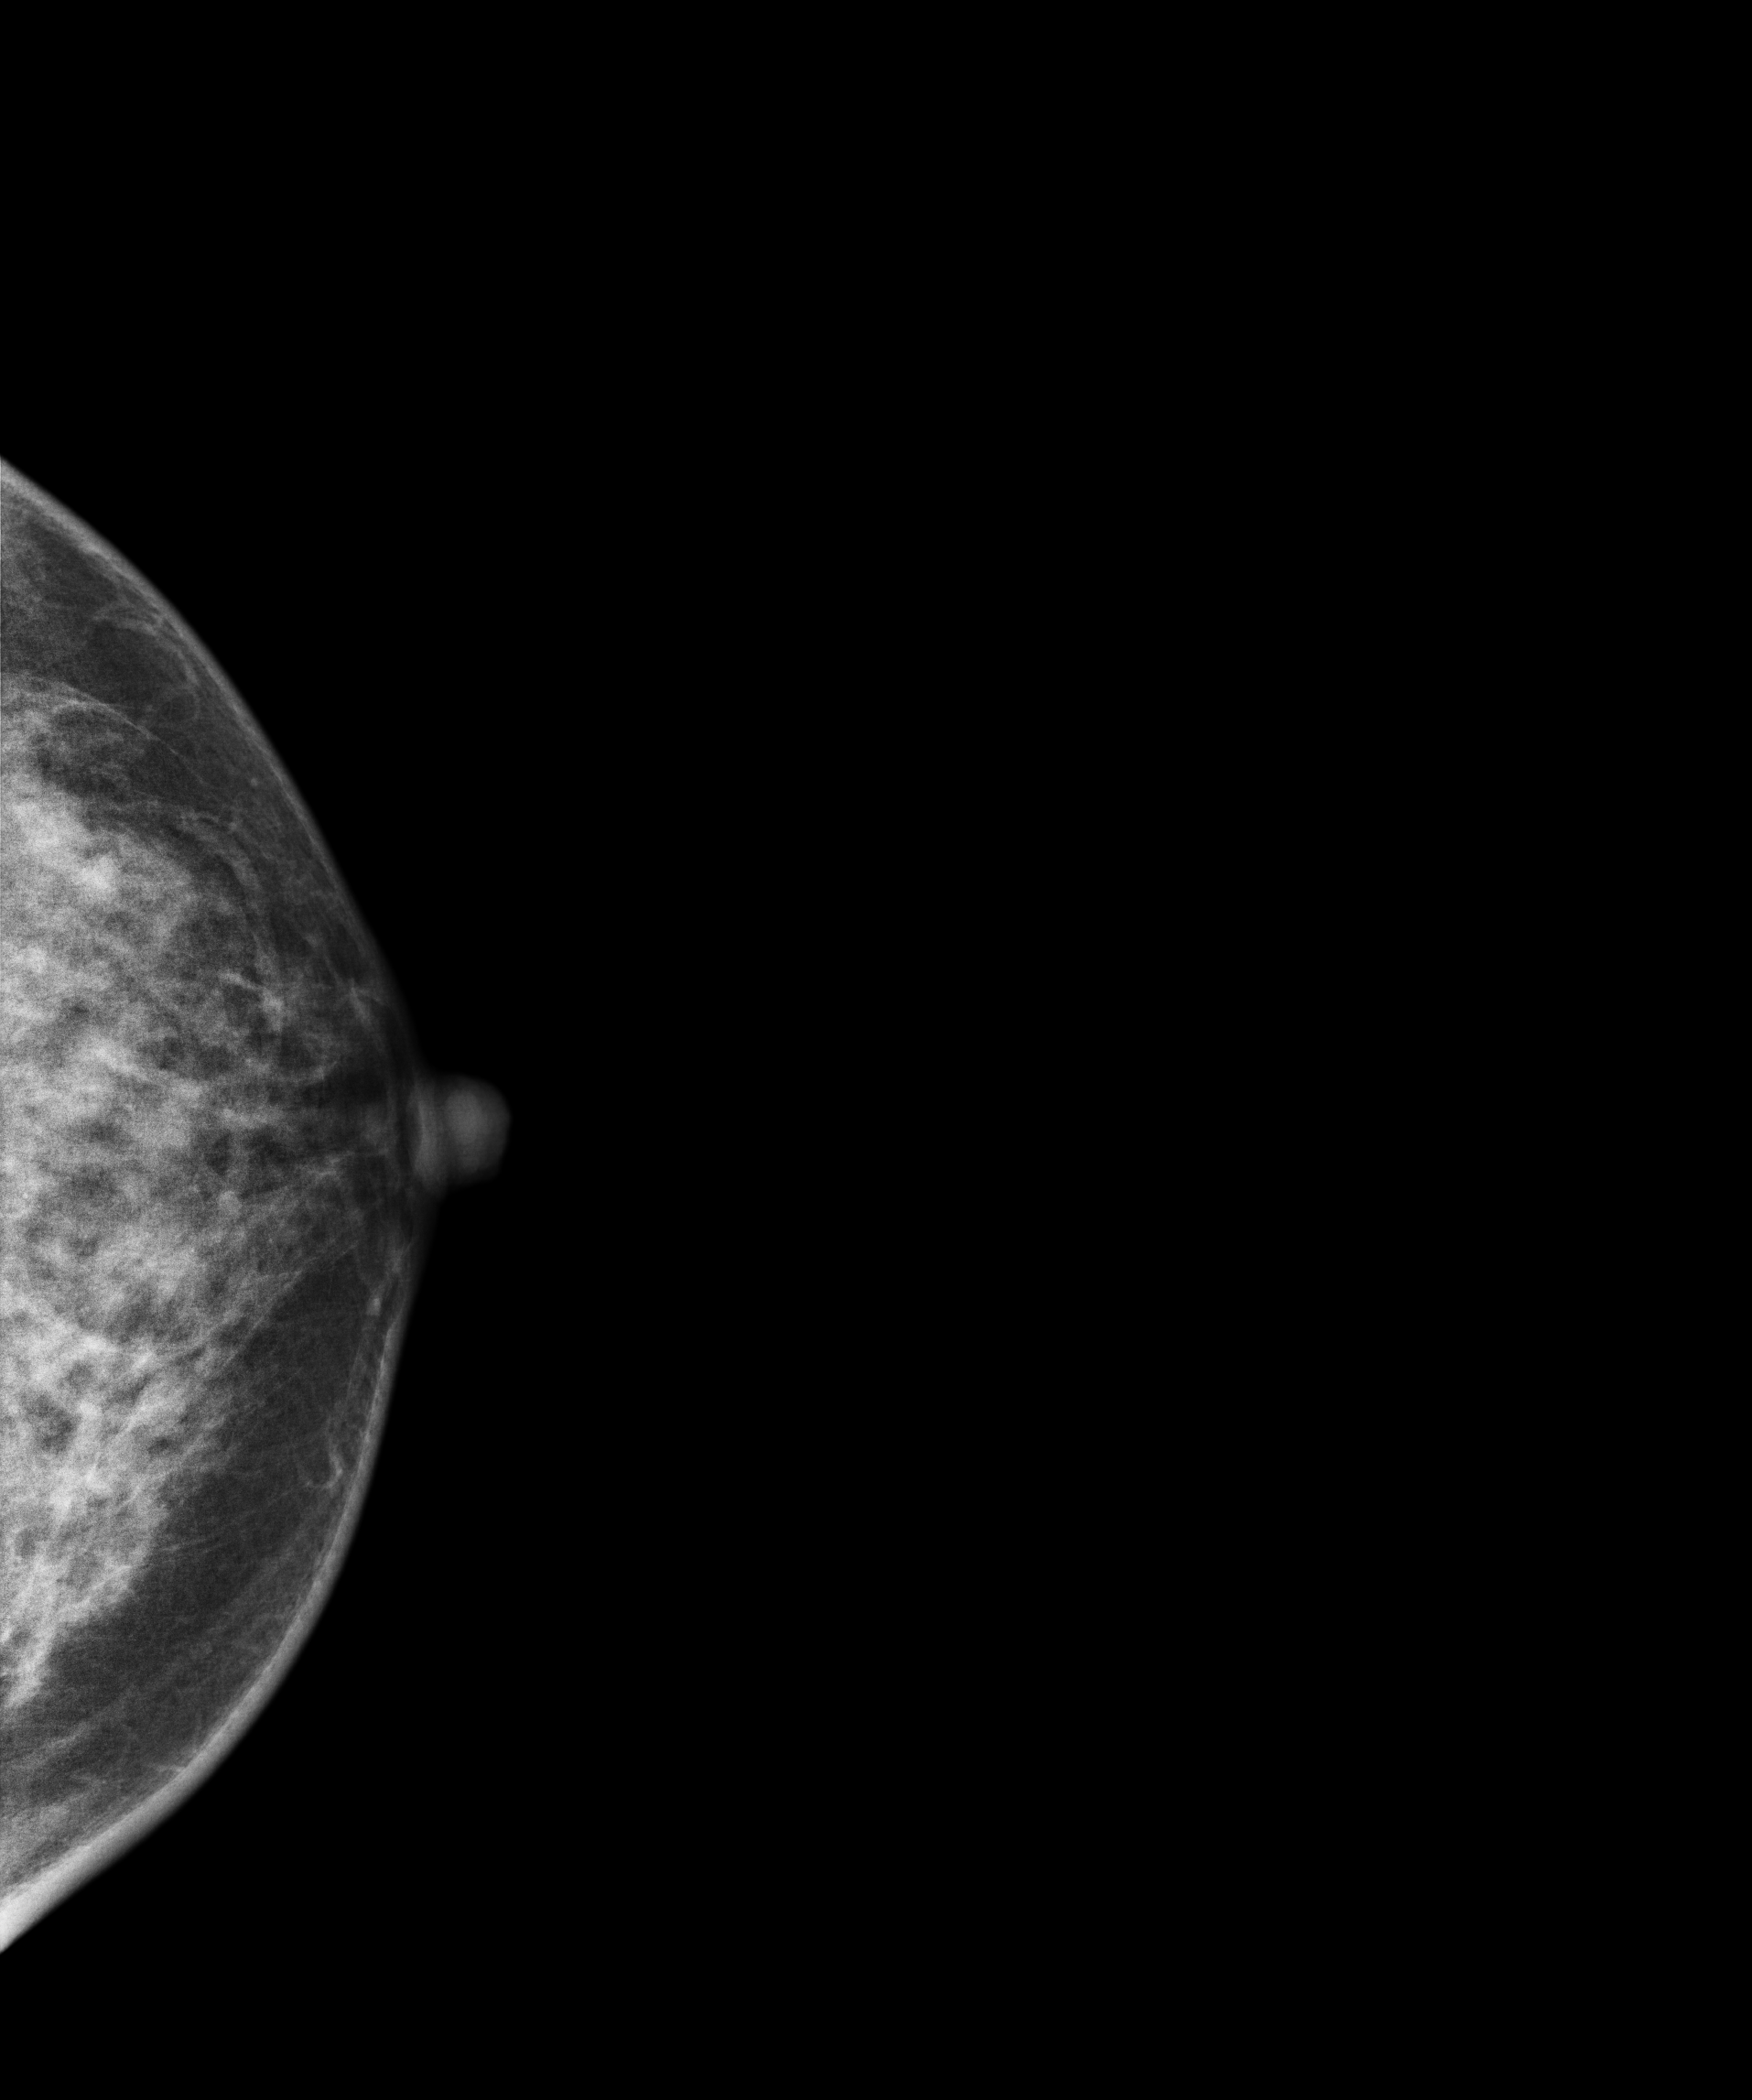
Mammogram — left CC. Patient age 48.
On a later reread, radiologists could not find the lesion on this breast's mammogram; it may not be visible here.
This breast has a mass and calcifications, pathology-confirmed malignant. Molecular subtype: triple-negative.